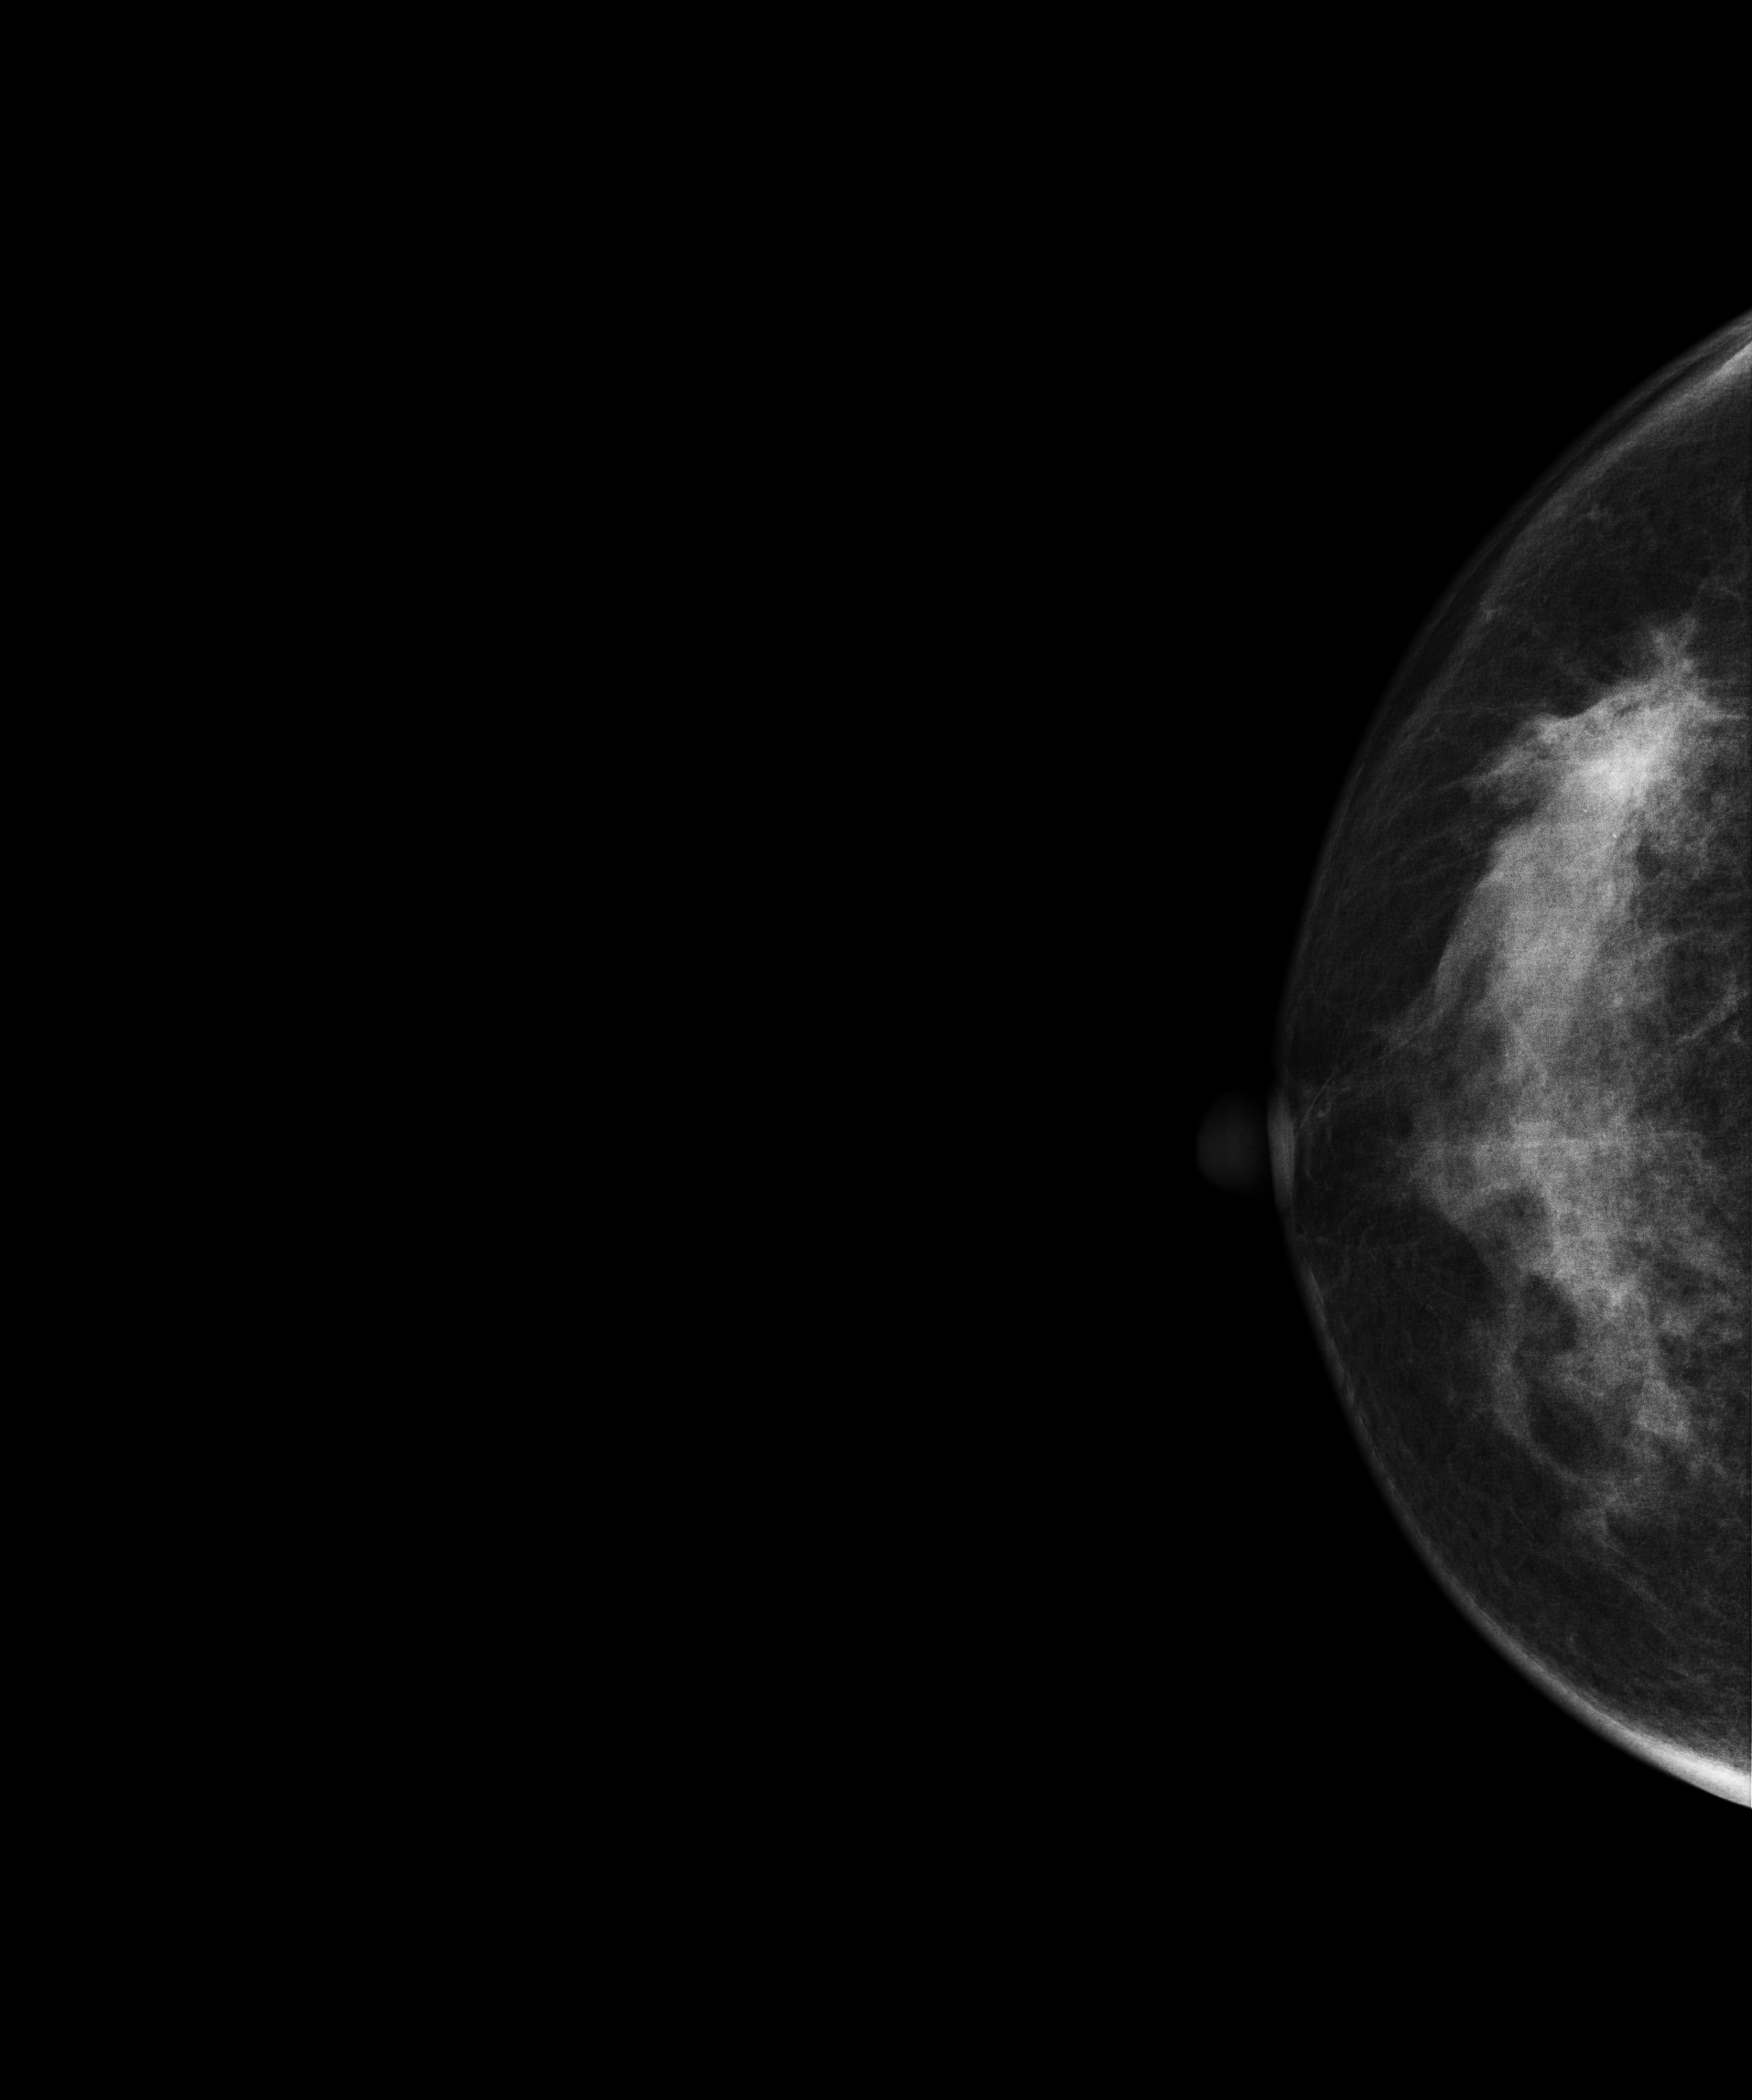
Digital mammography. Right breast, CC projection. 51 y/o patient.
This breast has a mass and calcifications, histologically confirmed malignant. Molecular subtype: luminal B.